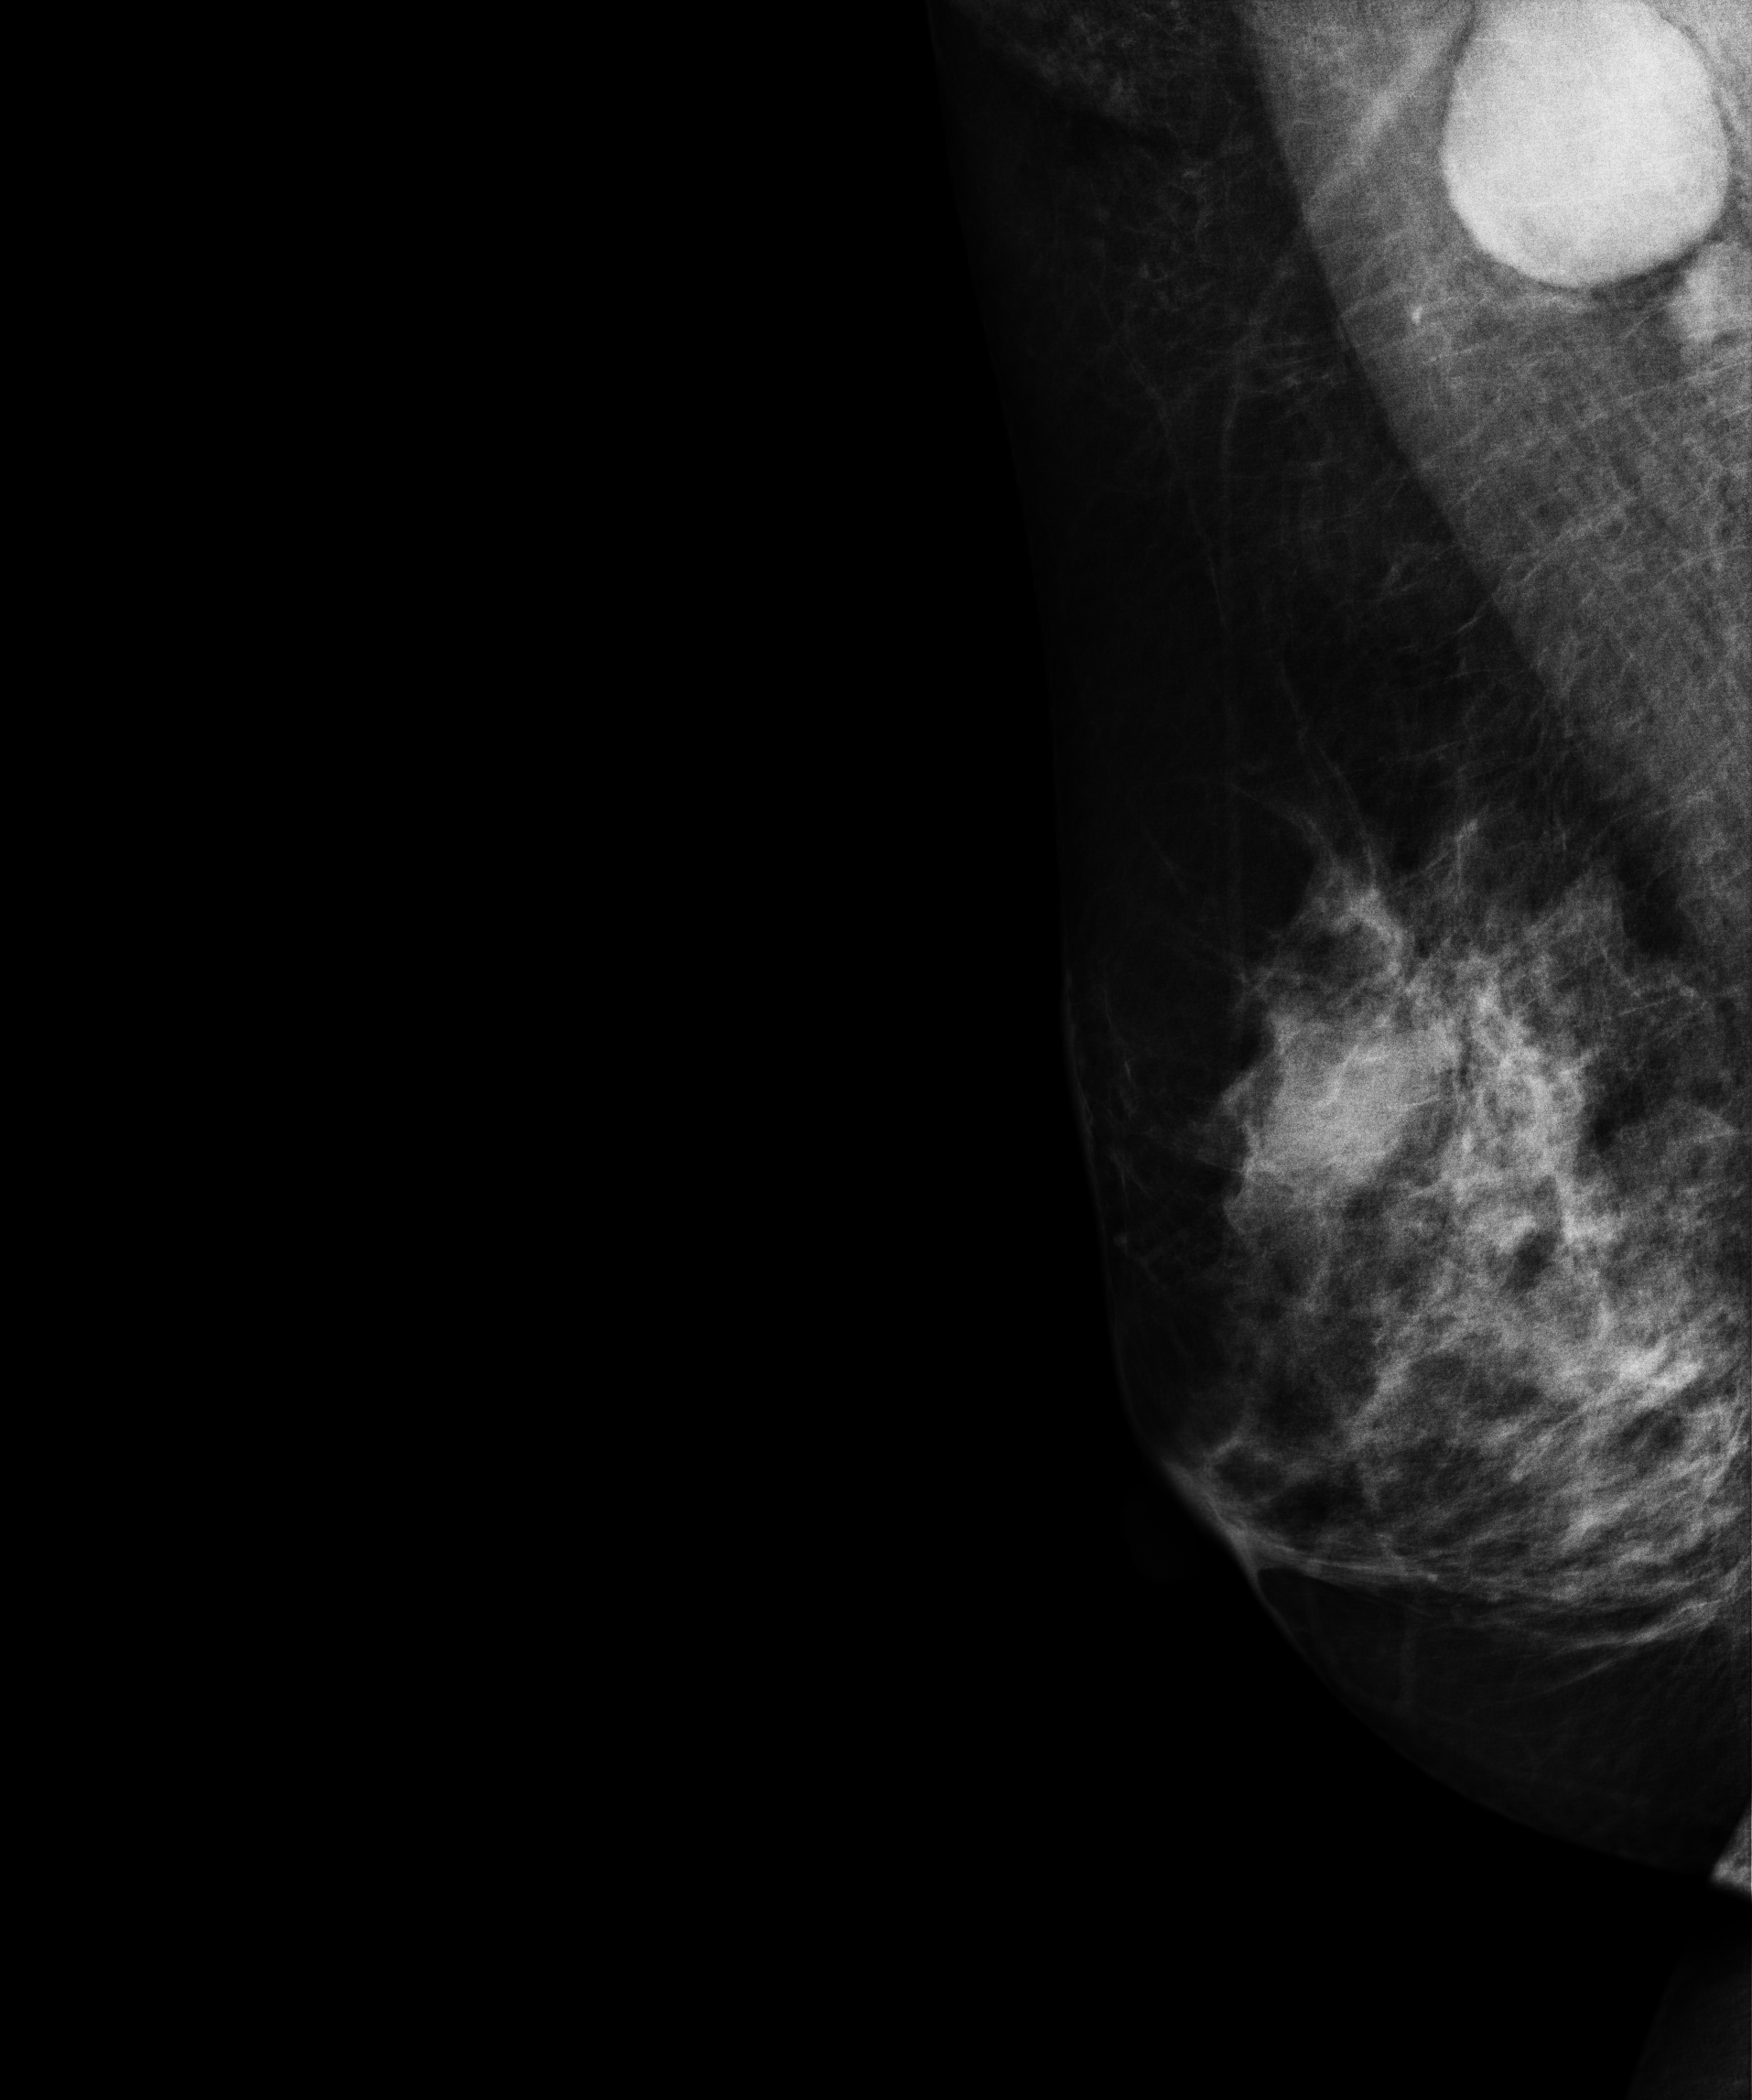
Mammogram, right breast, MLO view. 52 y/o patient.
This breast has a mass, biopsy-confirmed malignant. Molecular subtype: luminal B.